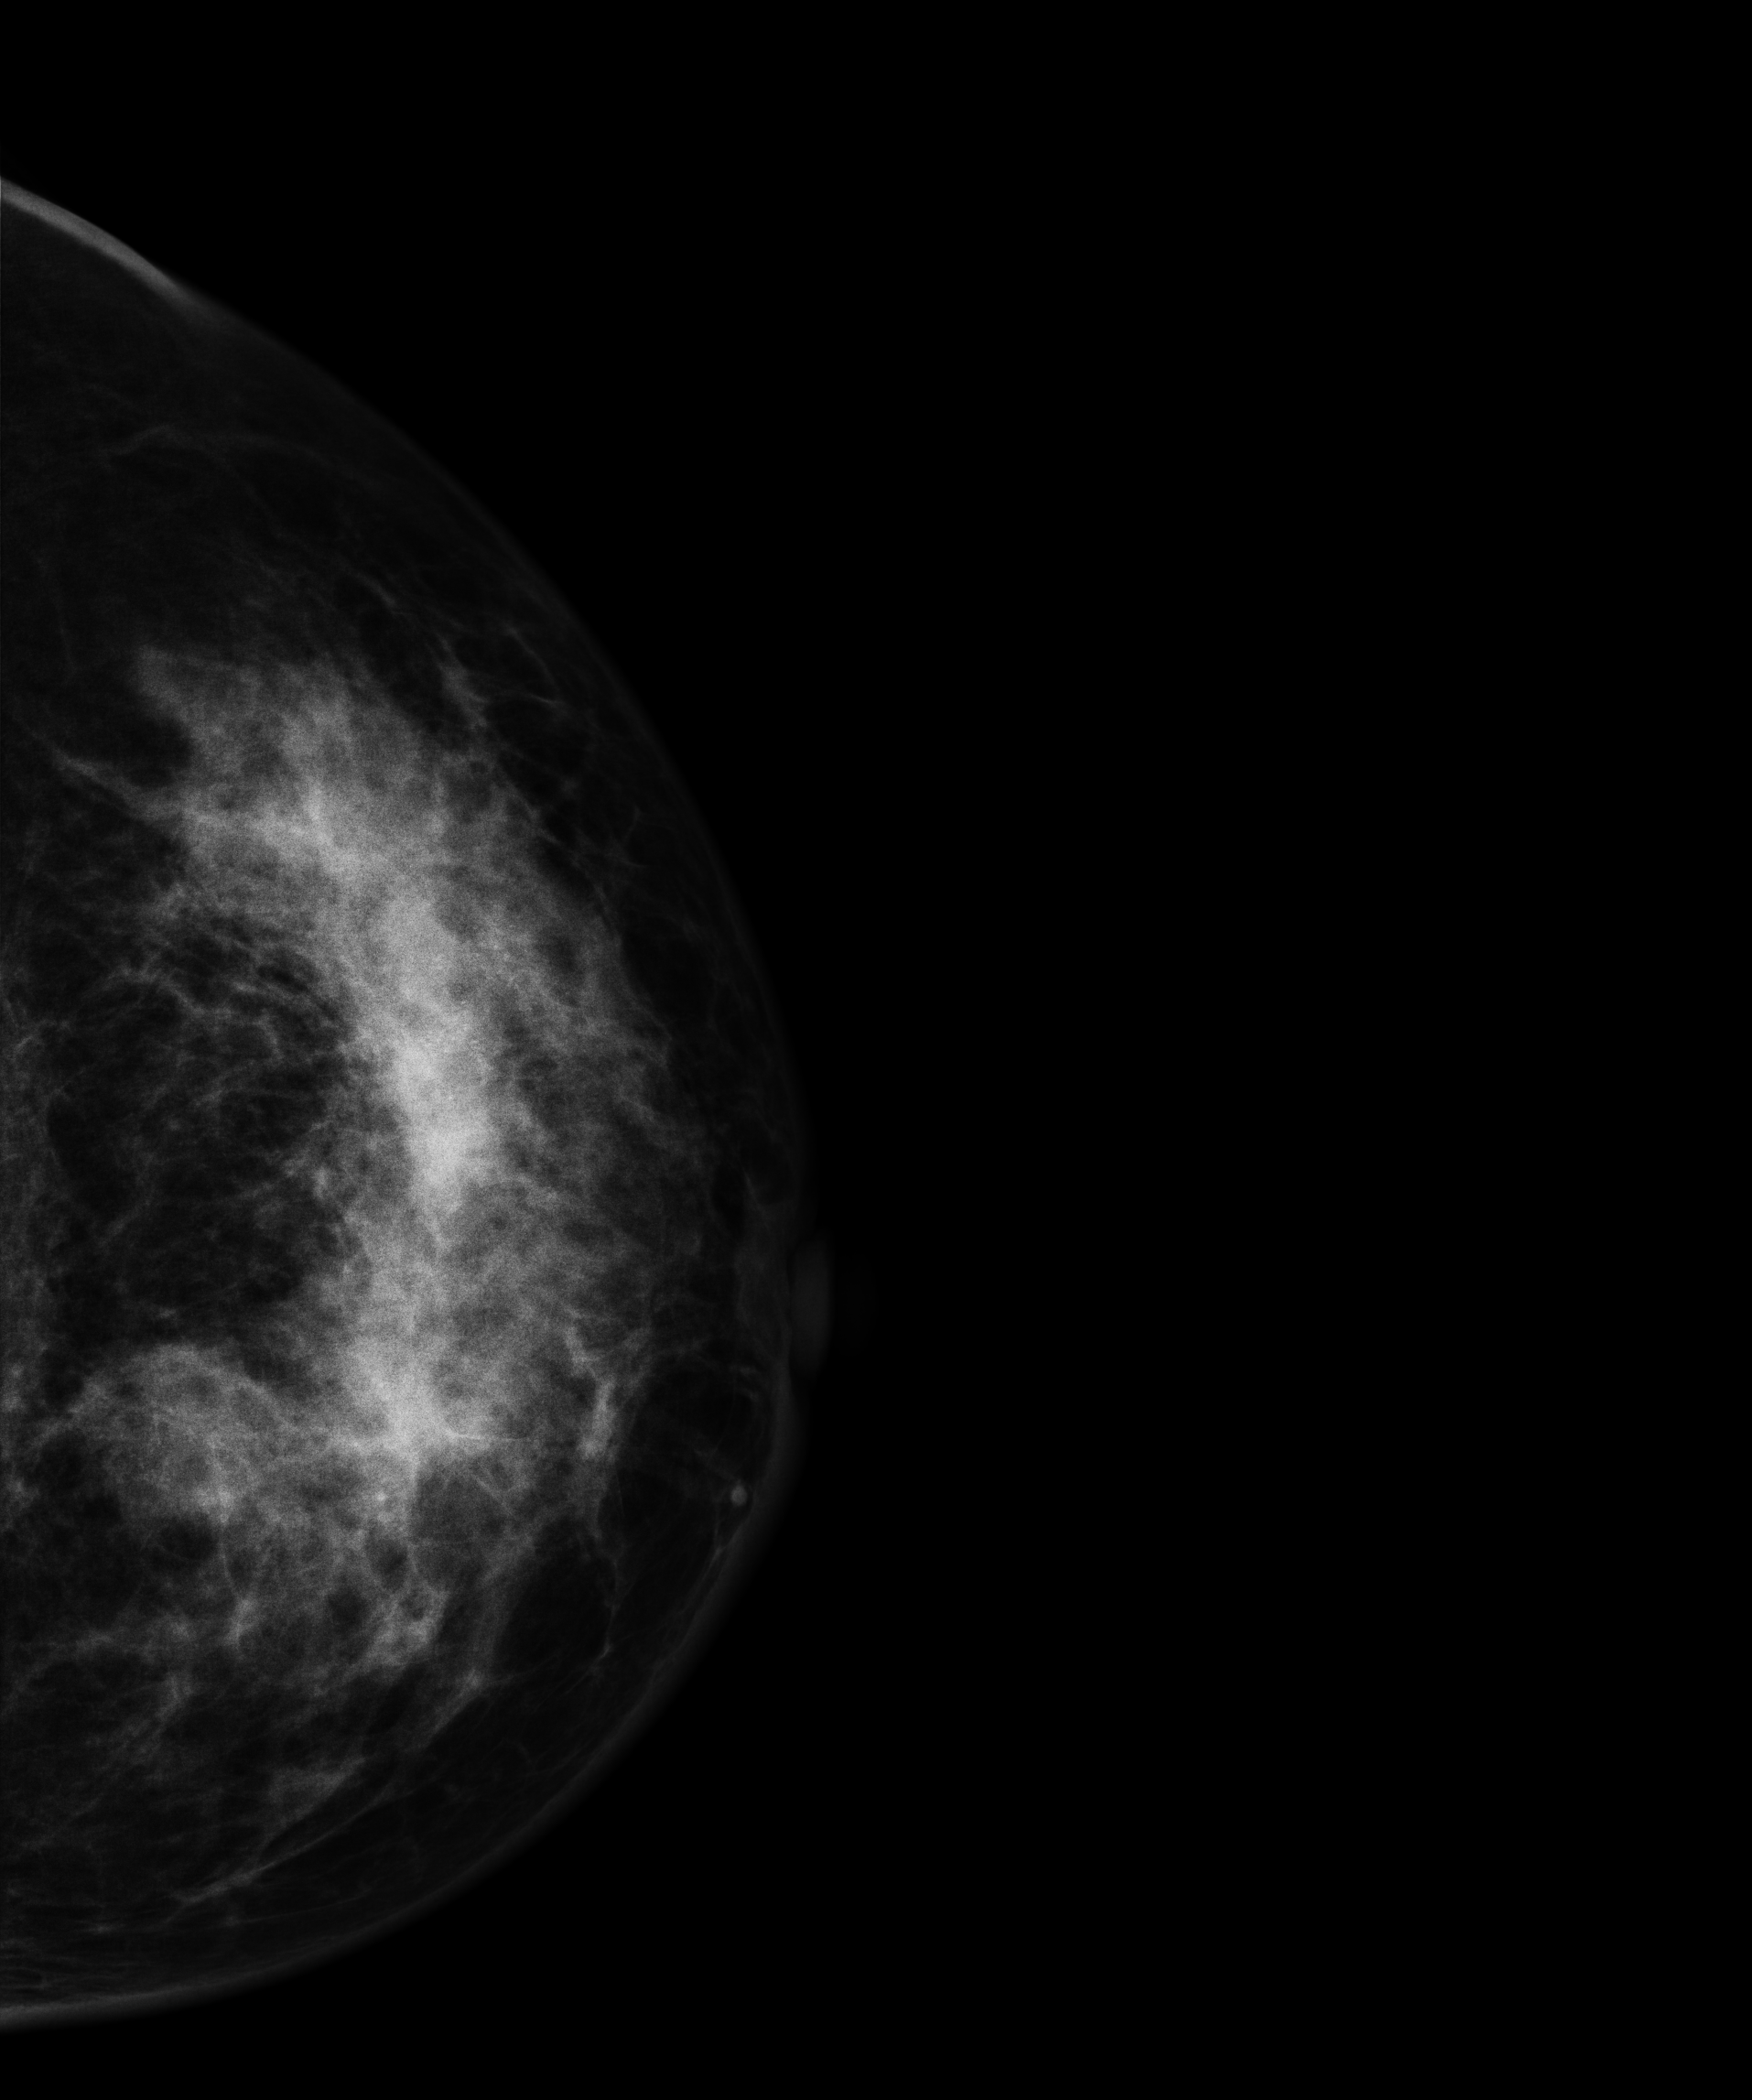
Cranio-caudal mammogram of the left breast. 46-year-old patient.
This breast has a mass, biopsy-confirmed malignant. Molecular subtype: HER2-enriched.